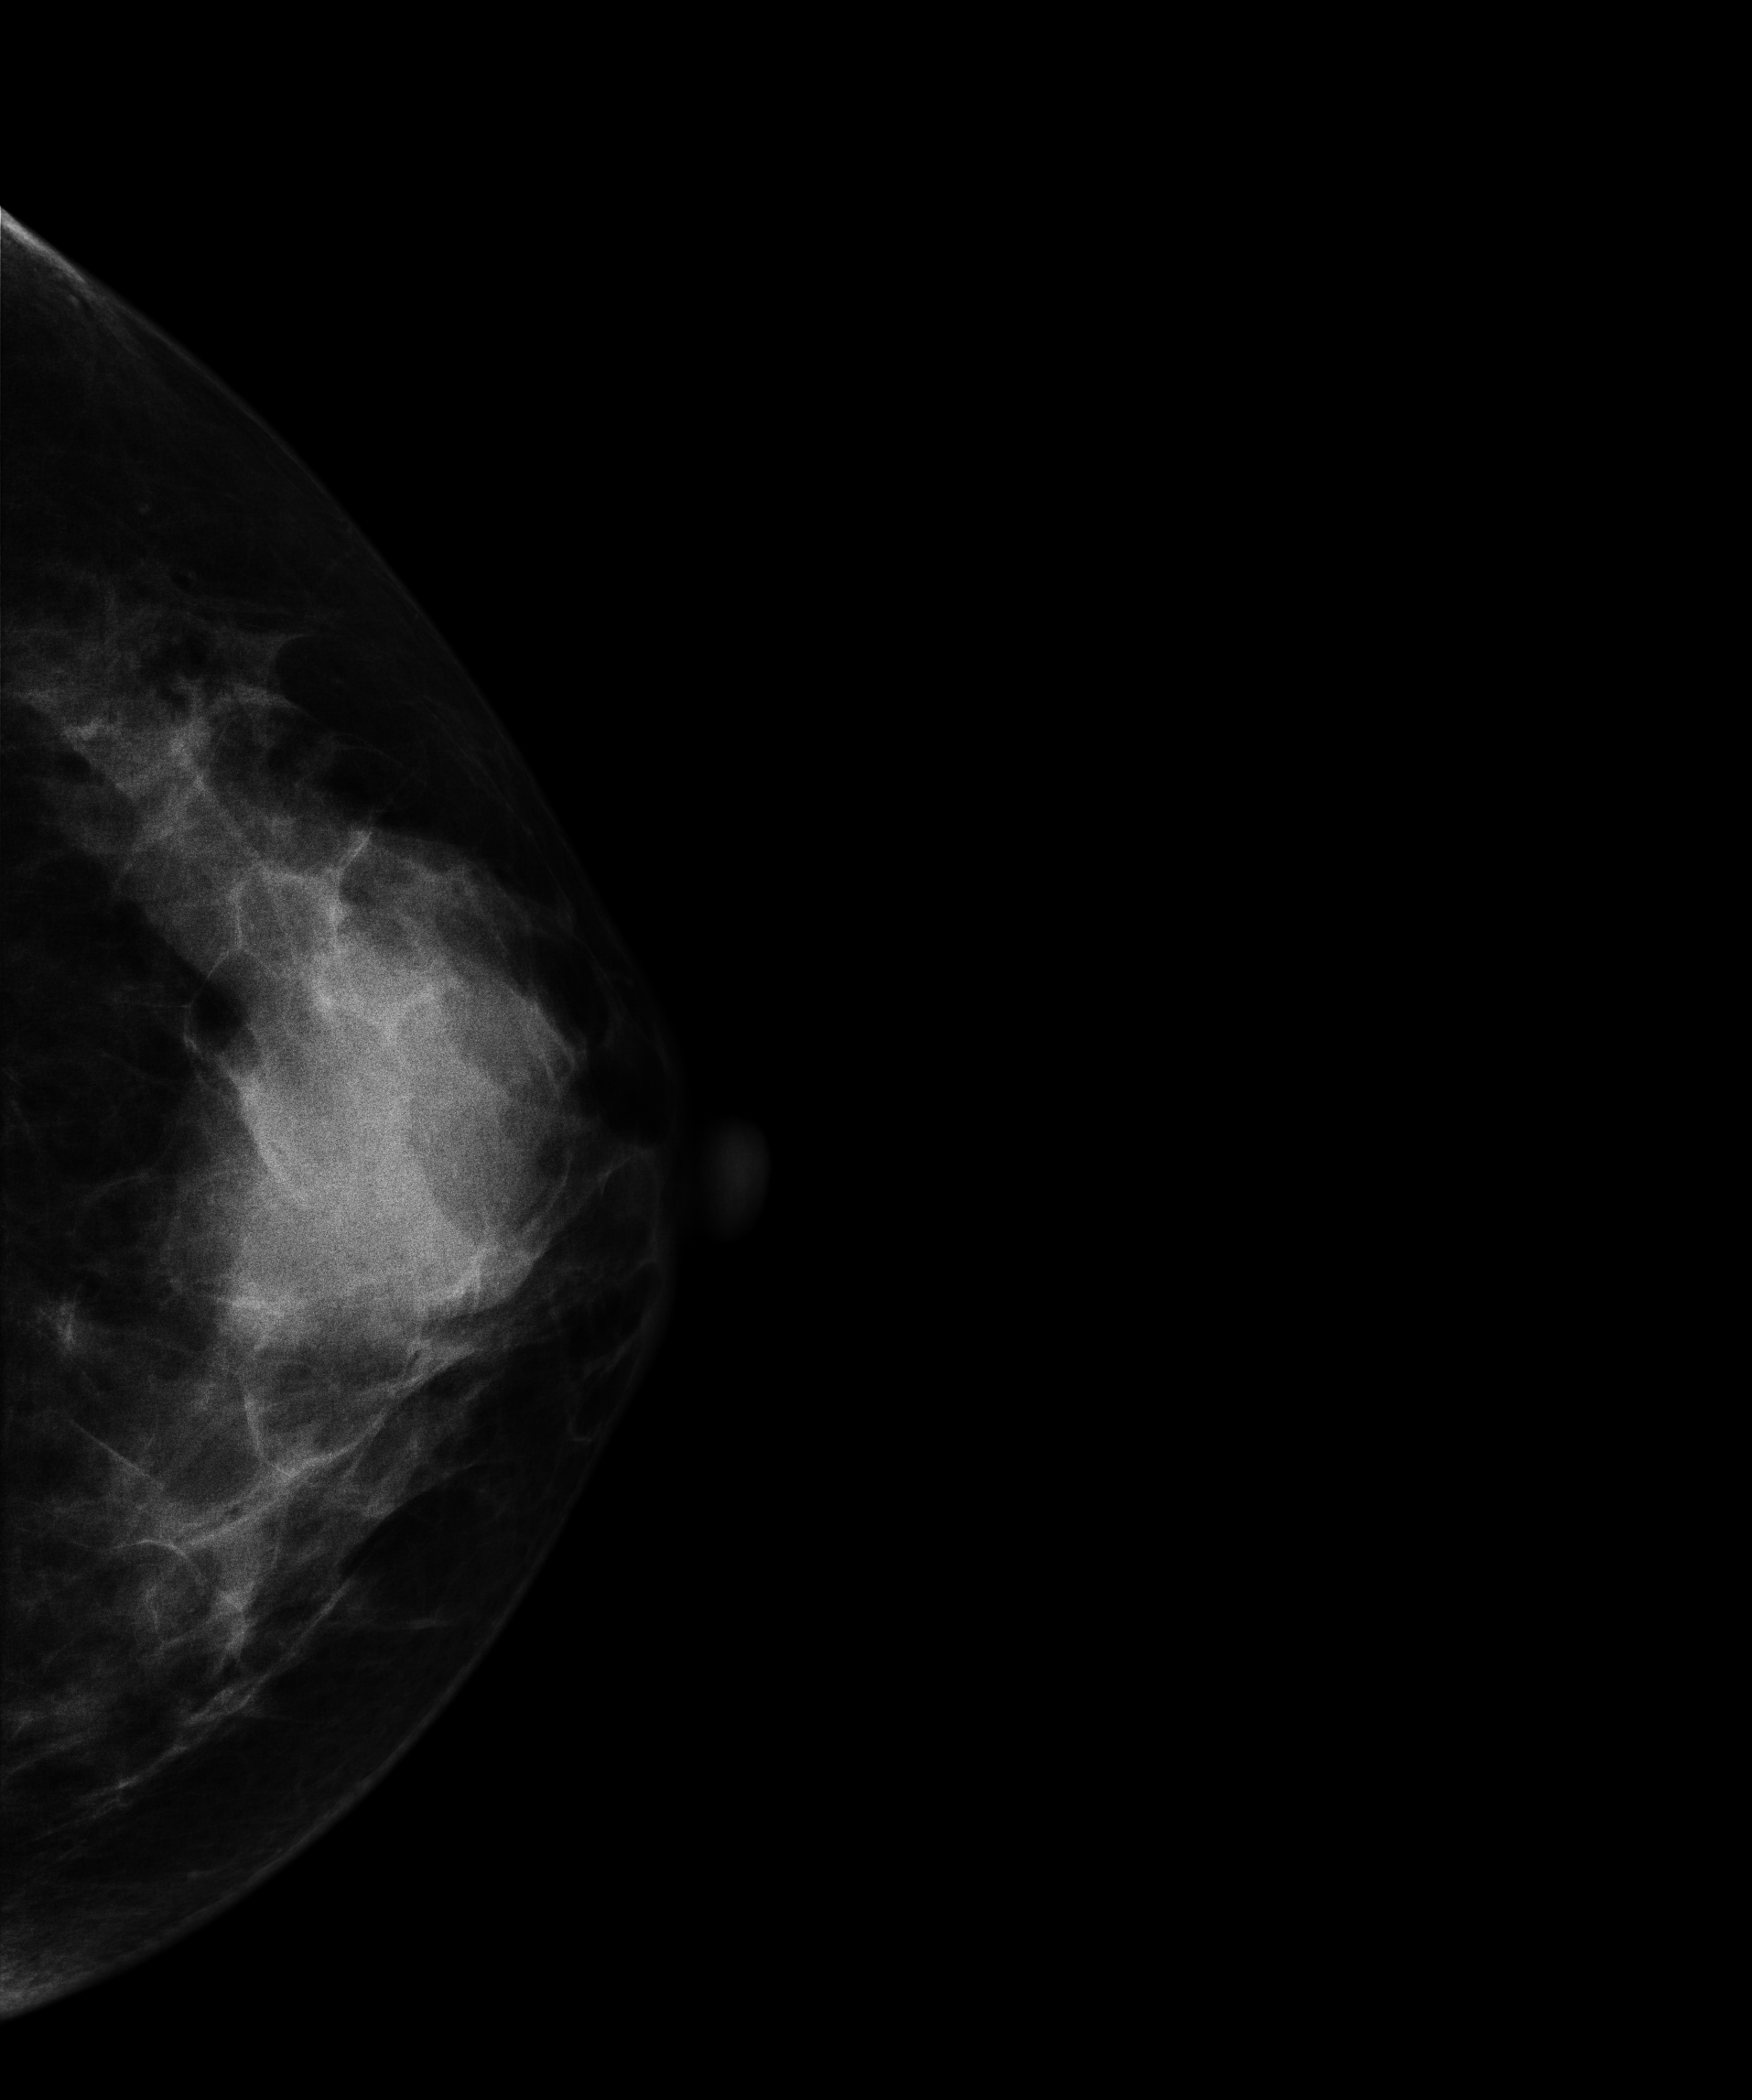
CC mammogram of the left breast. Patient age 48.
This breast has a mass, biopsy-proven benign.